Mammogram — right MLO. 63-year-old patient.
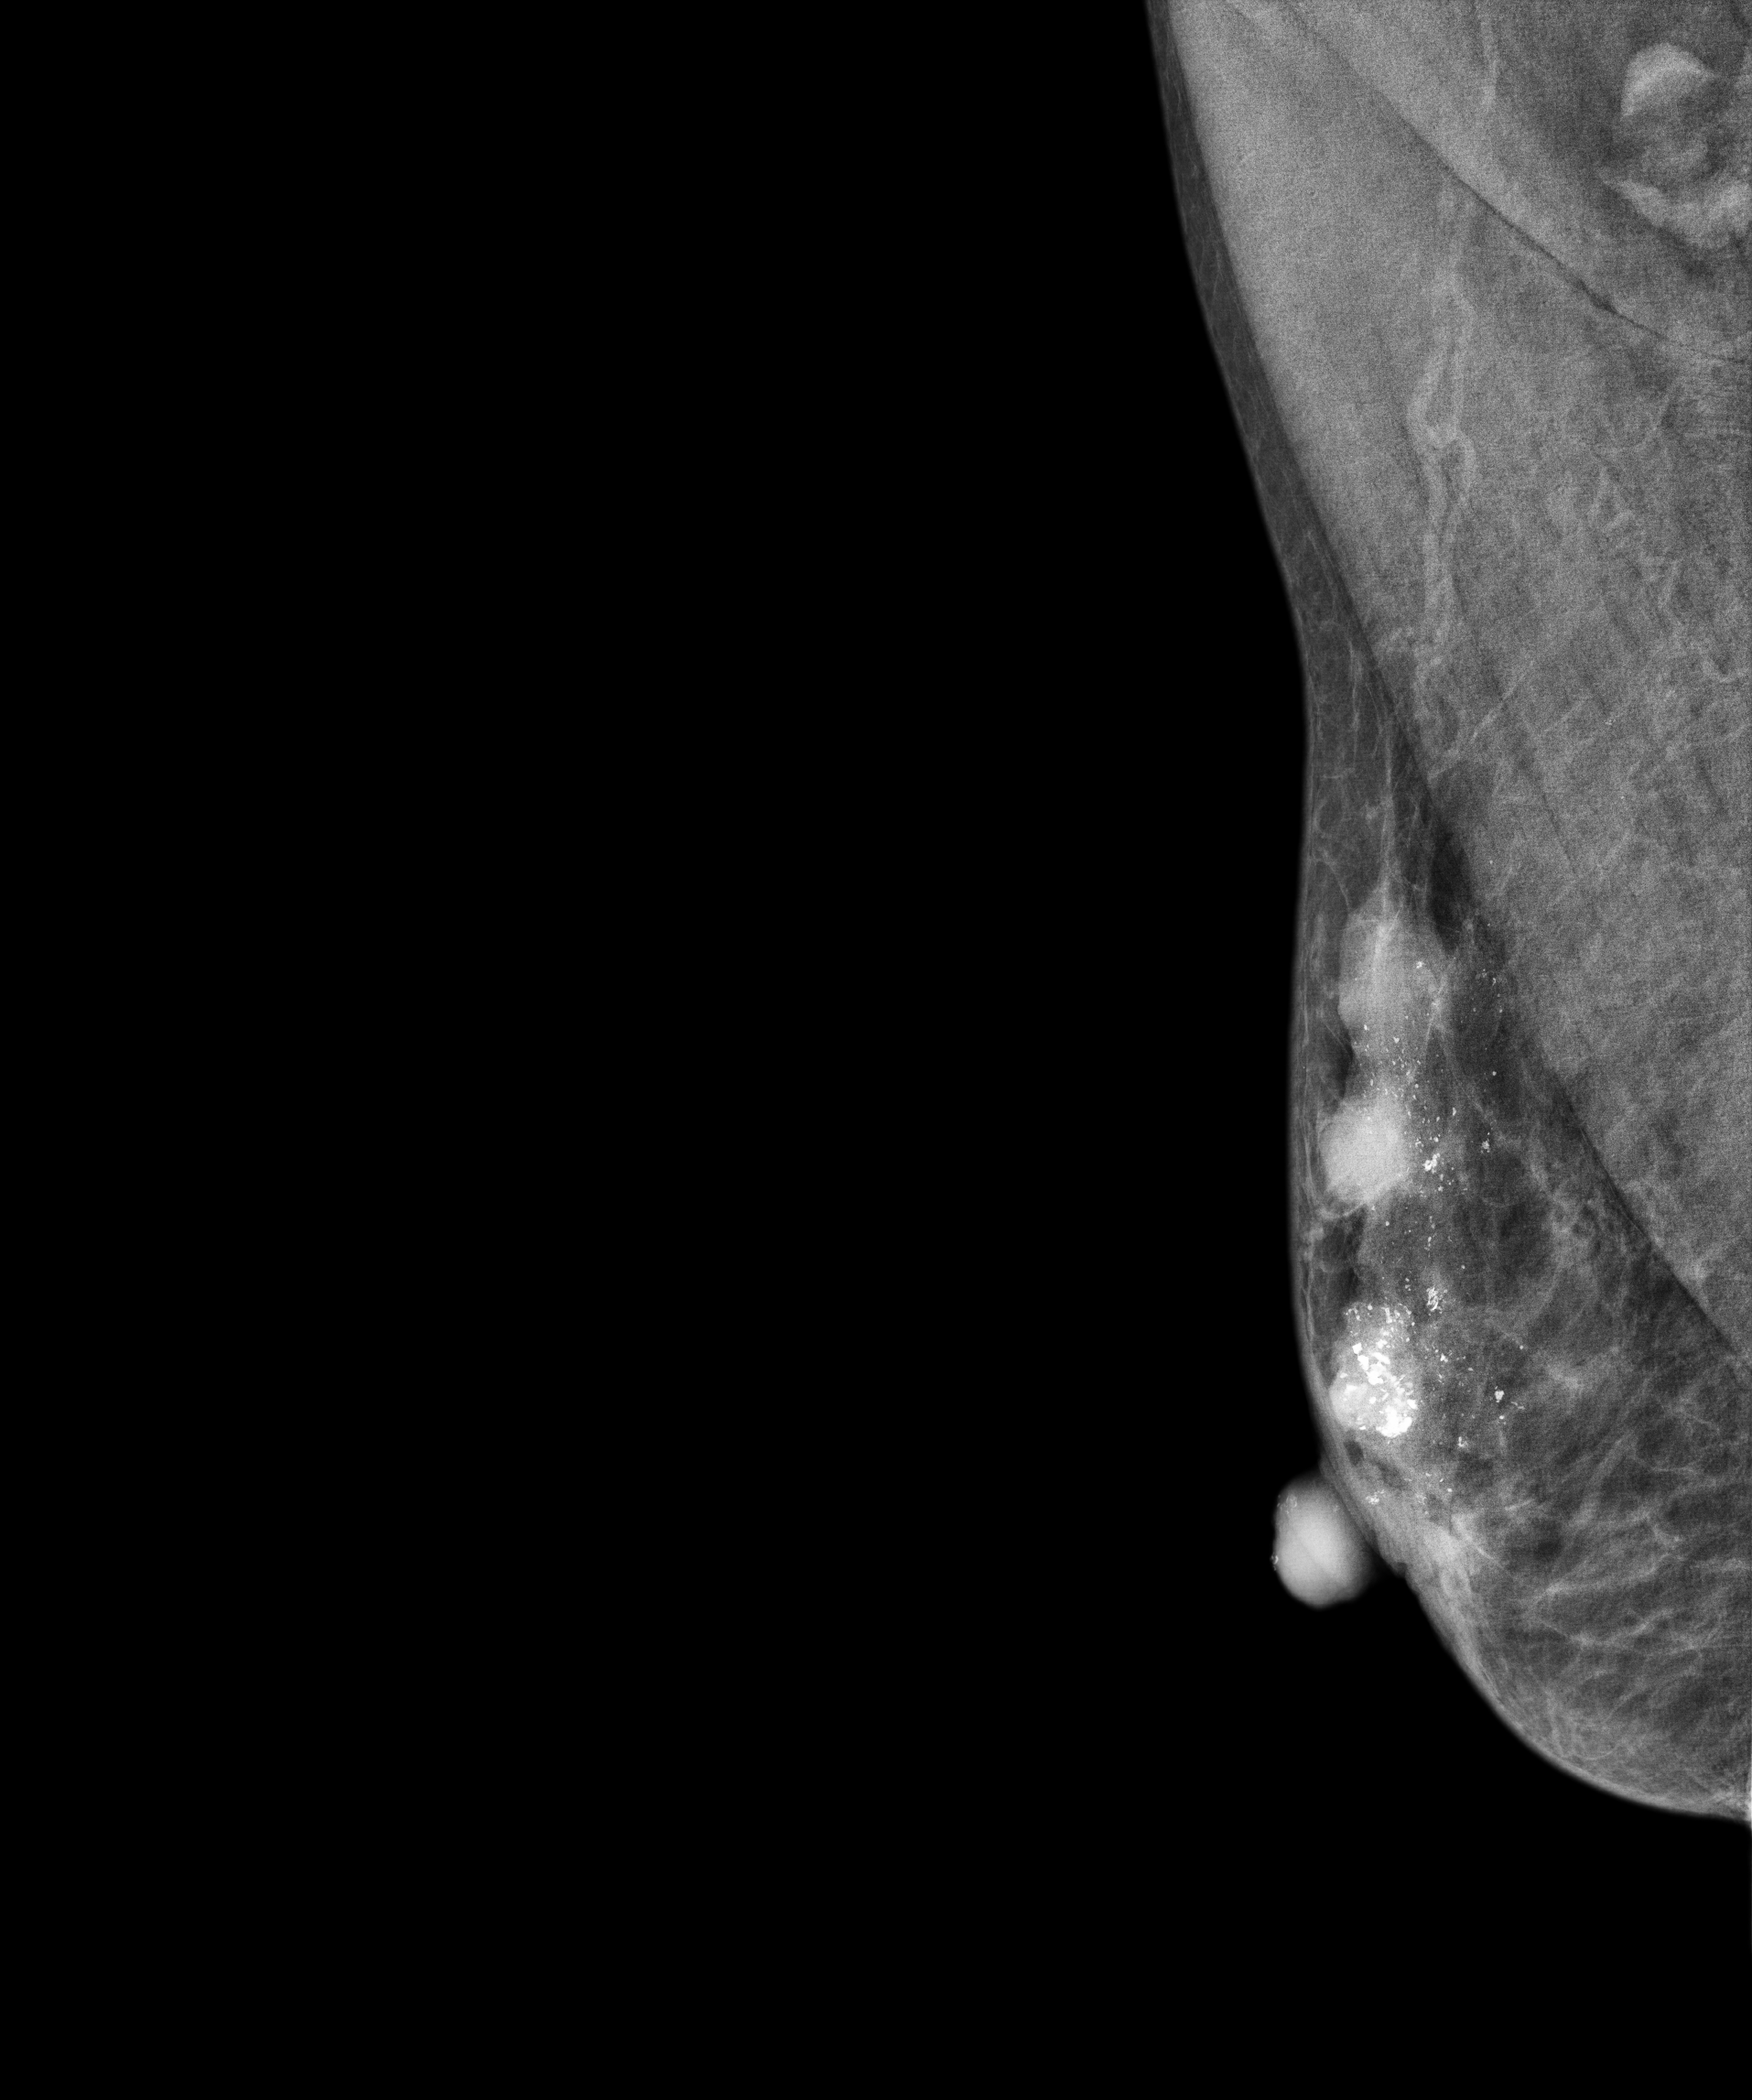
This breast has a mass and calcifications, pathology-confirmed malignant. Molecular subtype: luminal B.